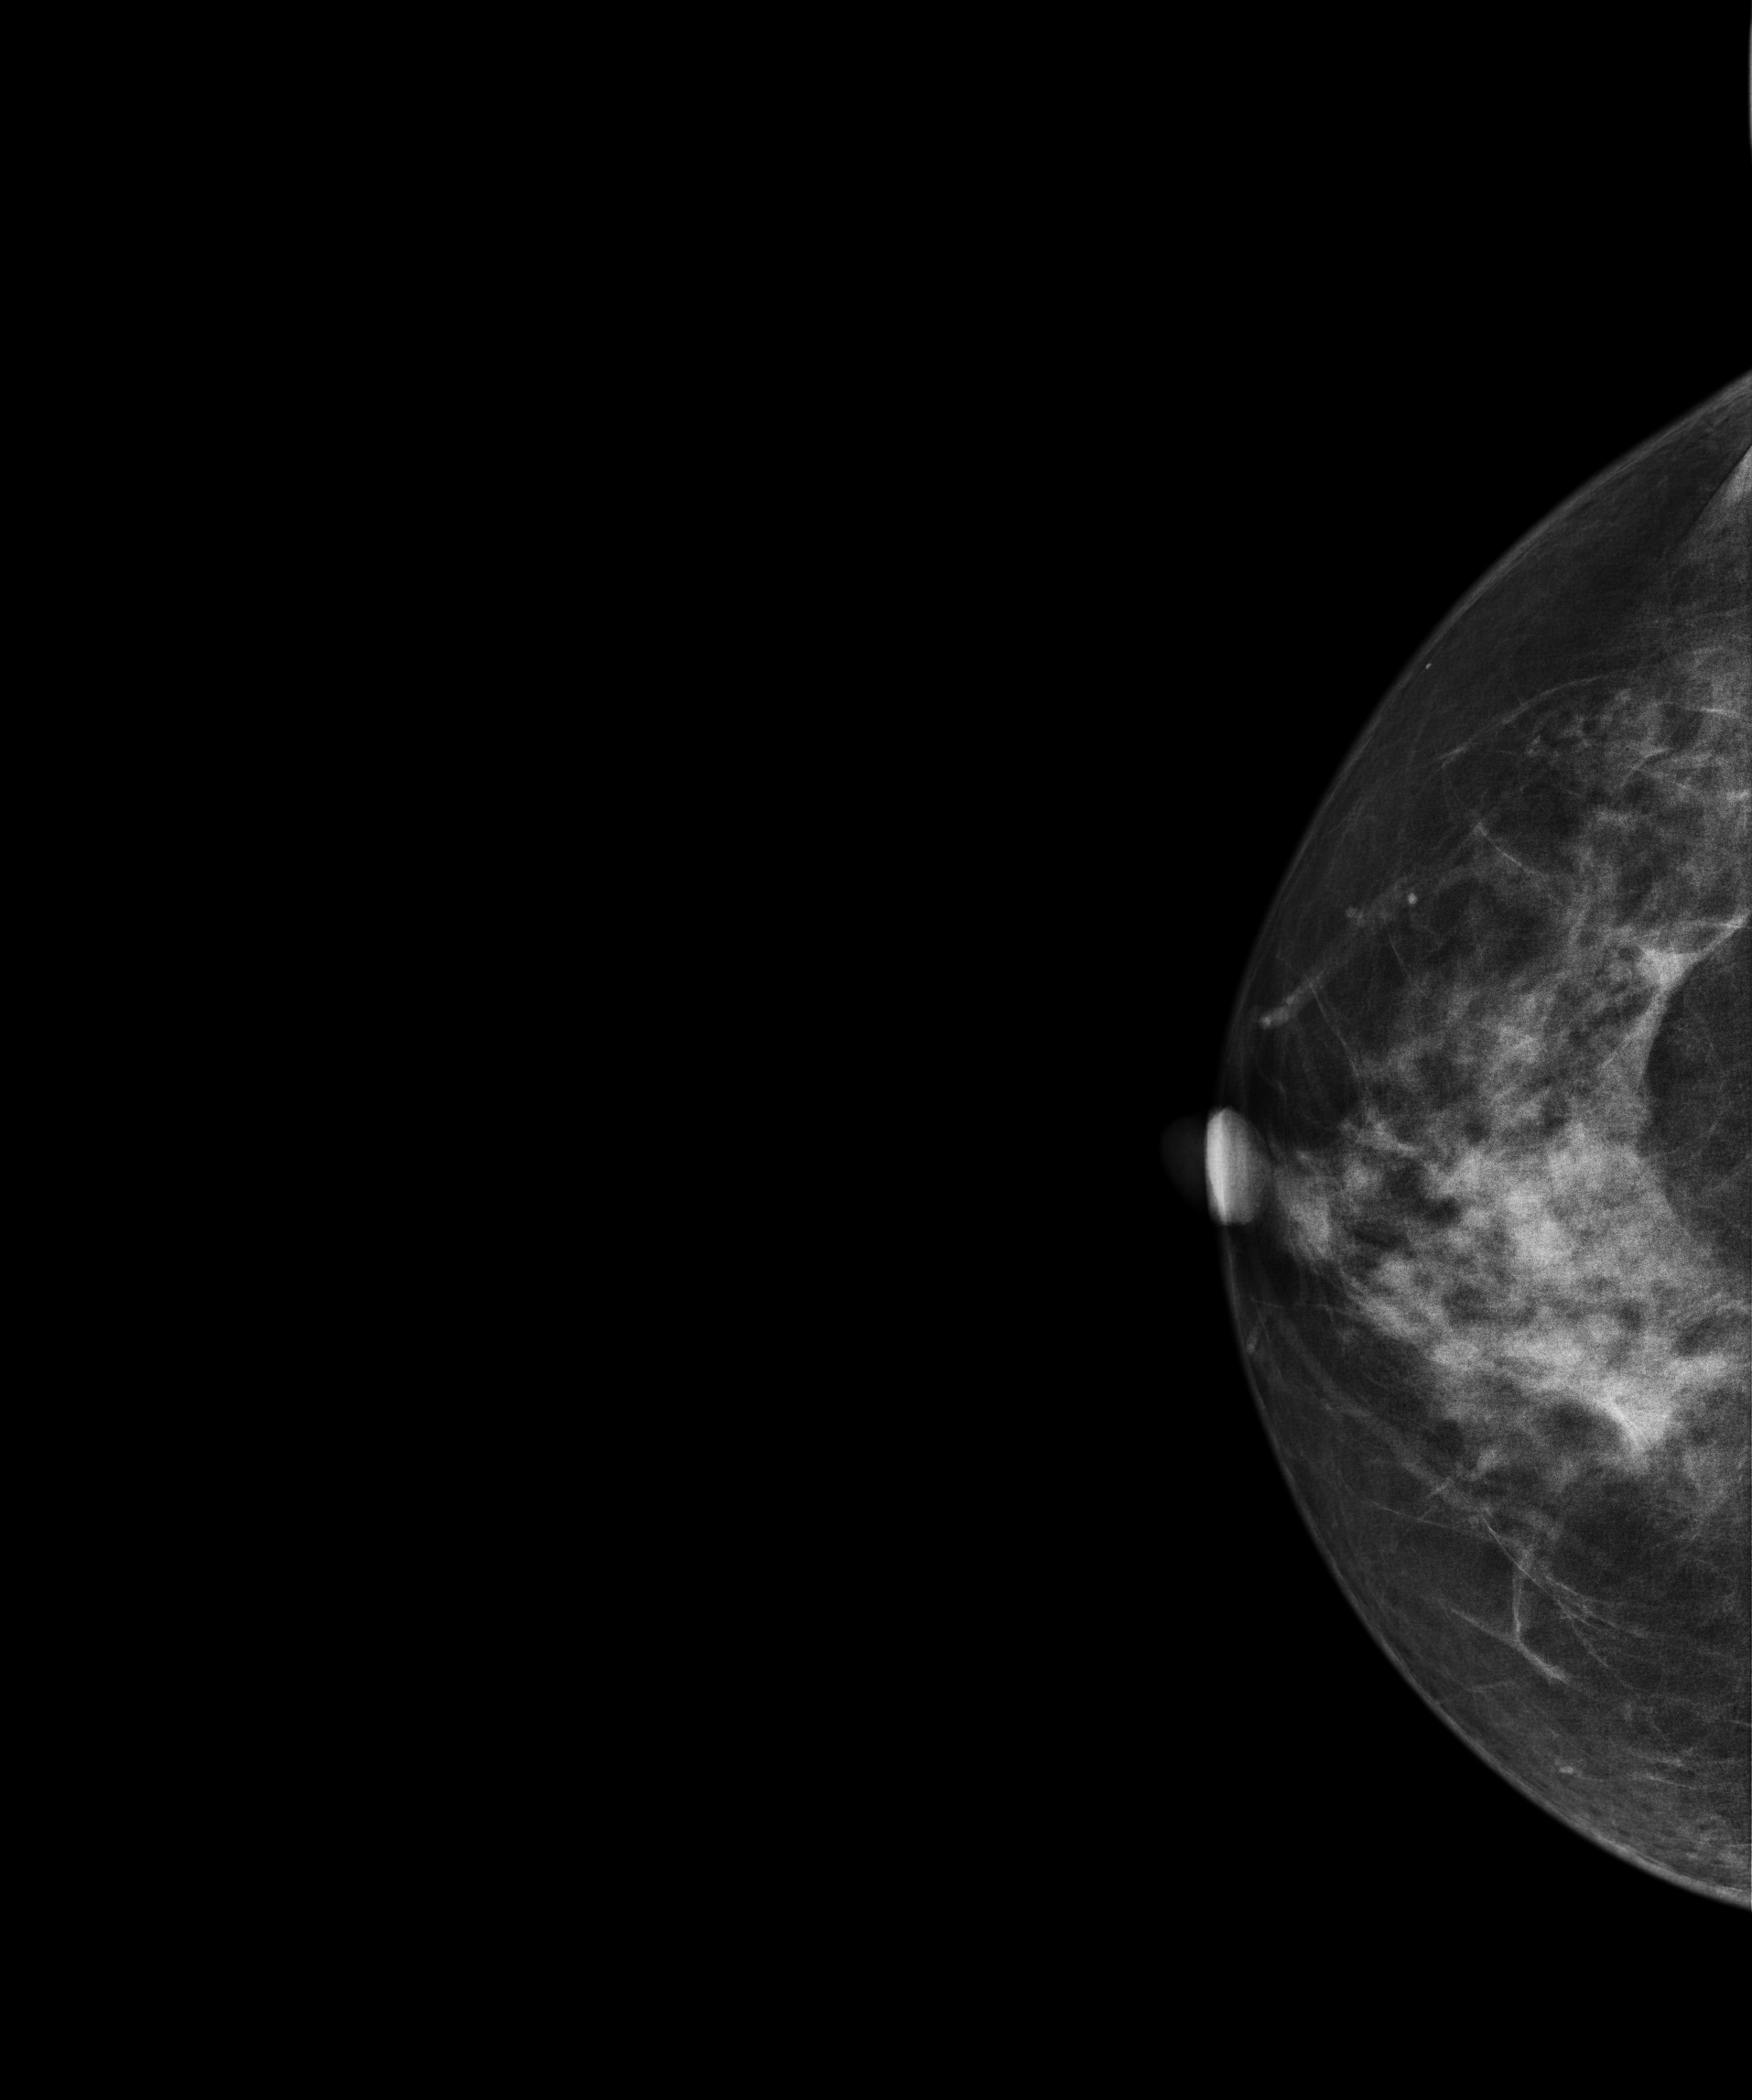
Right-breast mammogram, cranio-caudal. Patient age 48.
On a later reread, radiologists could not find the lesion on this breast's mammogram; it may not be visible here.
This breast has a mass, histologically confirmed benign.